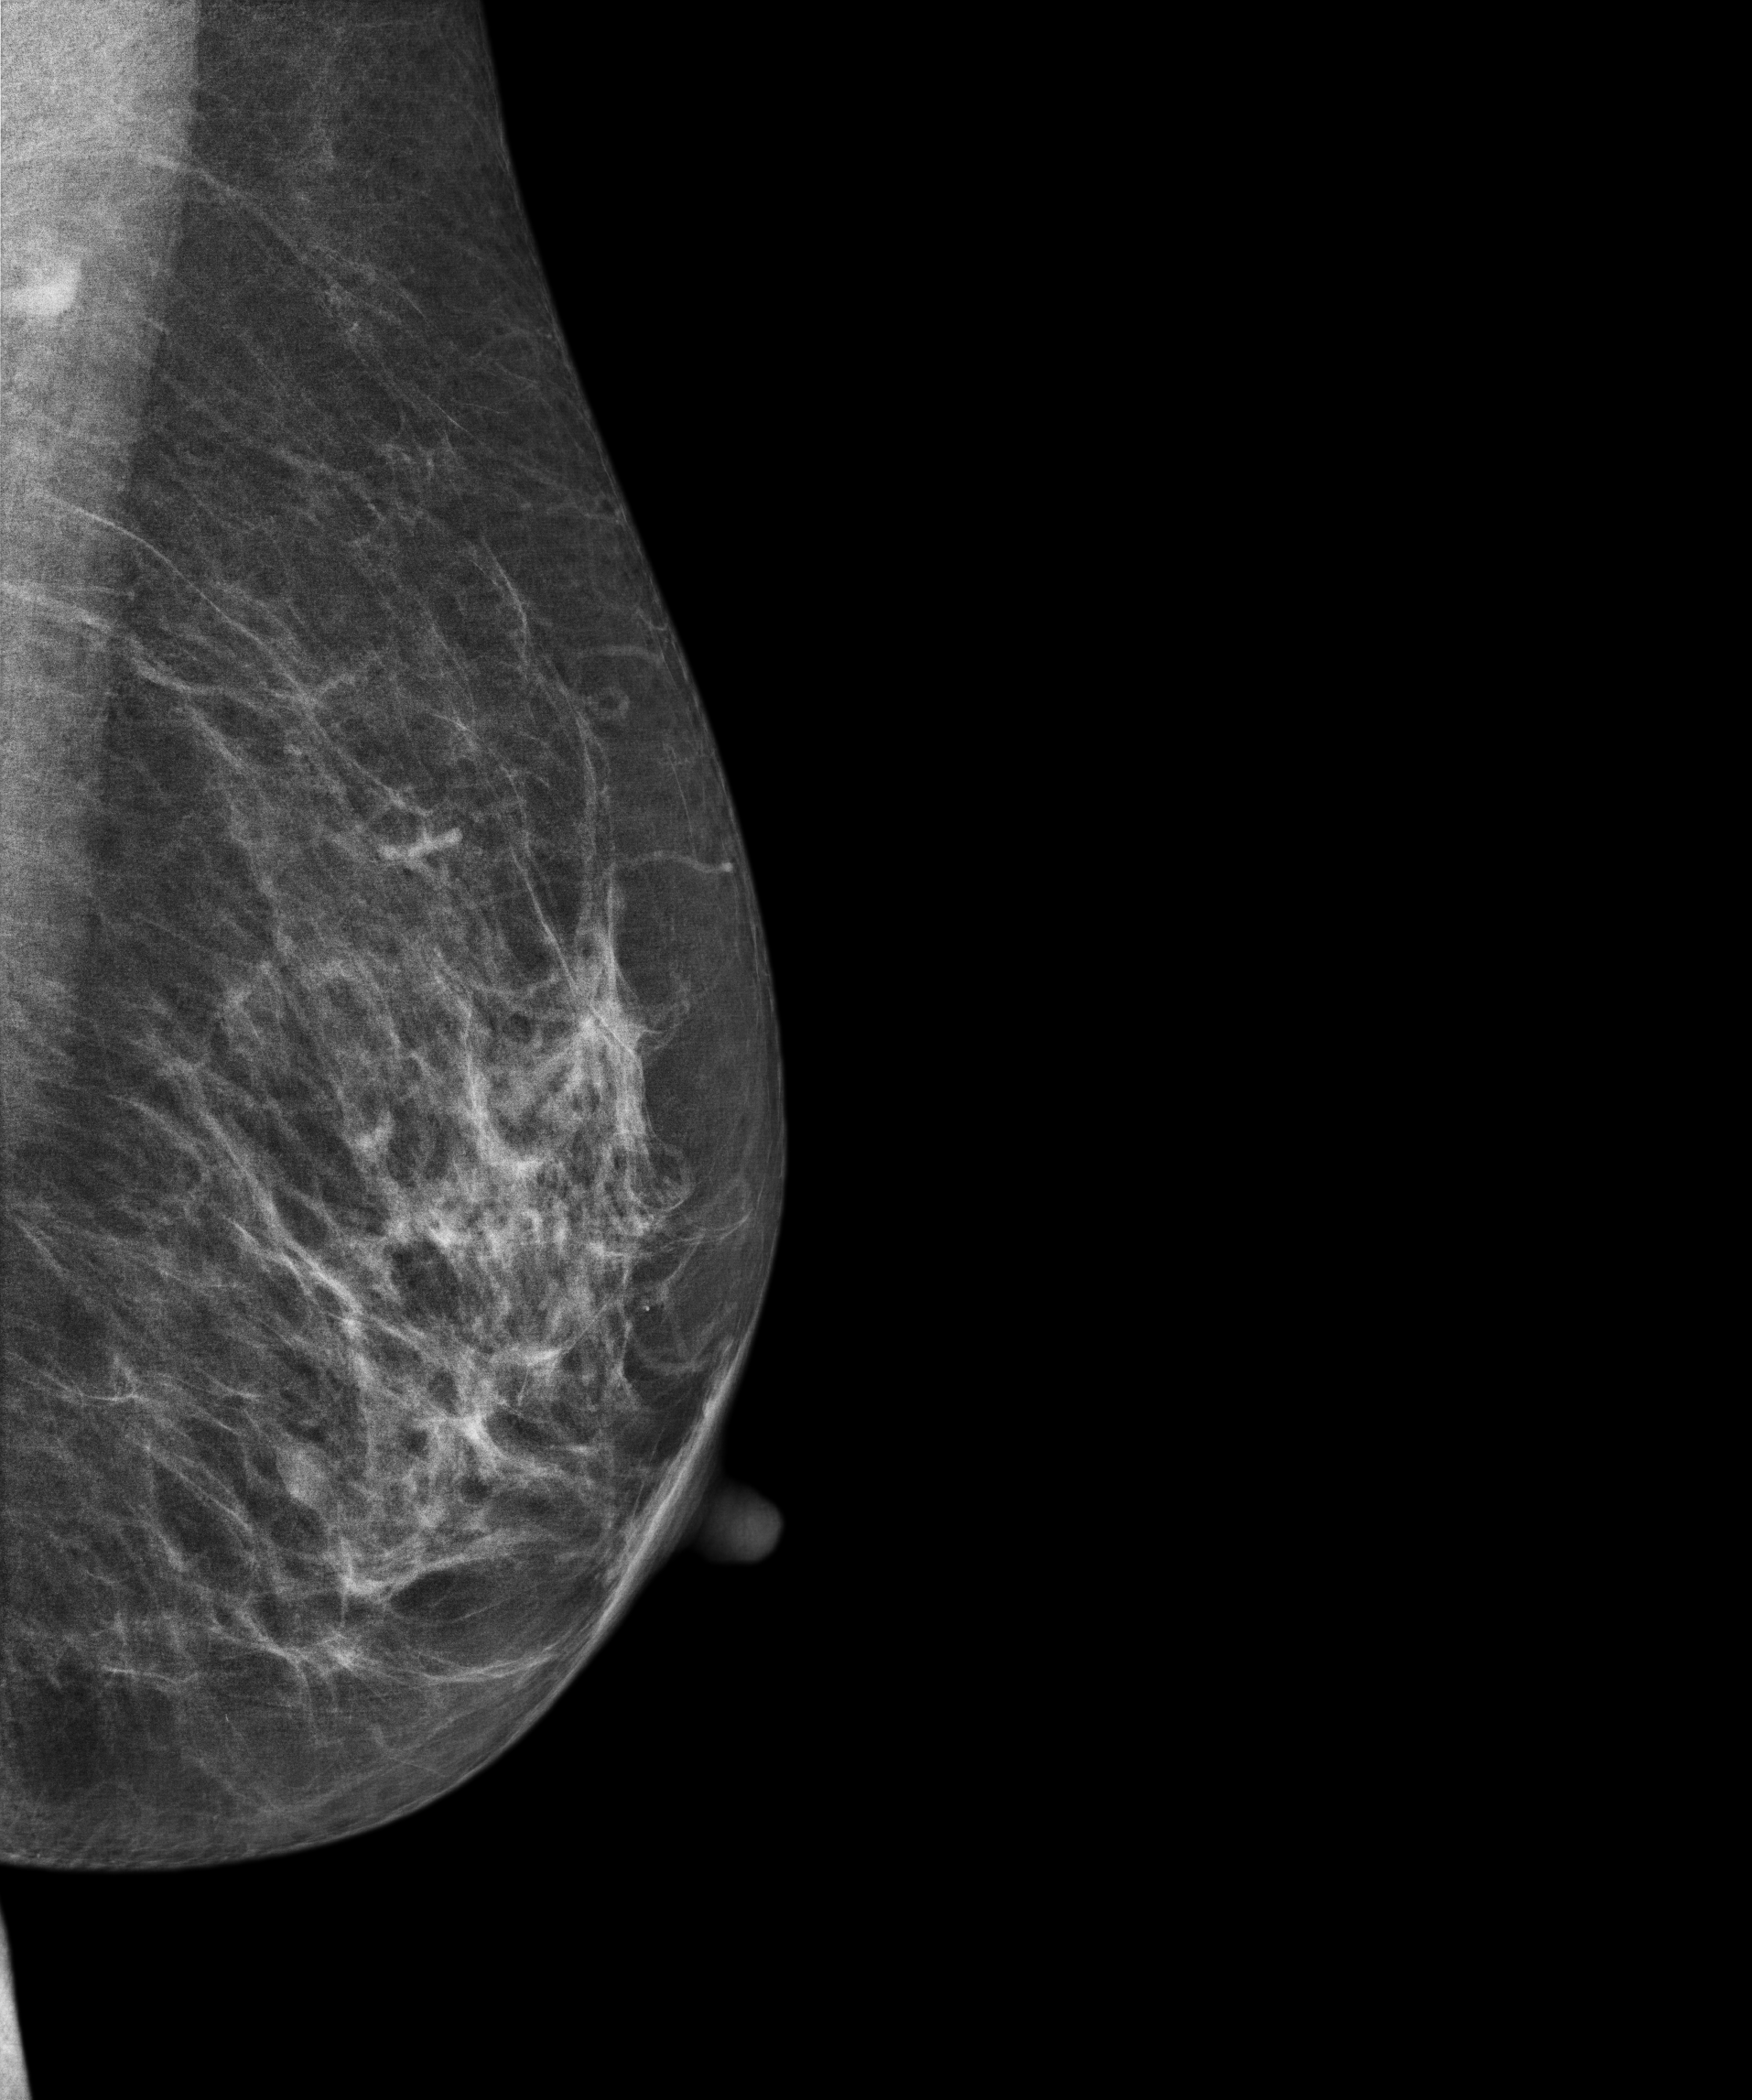
Medio-lateral oblique mammogram of the left breast. Patient age 62.
Contralateral breast — no documented abnormality on this side.